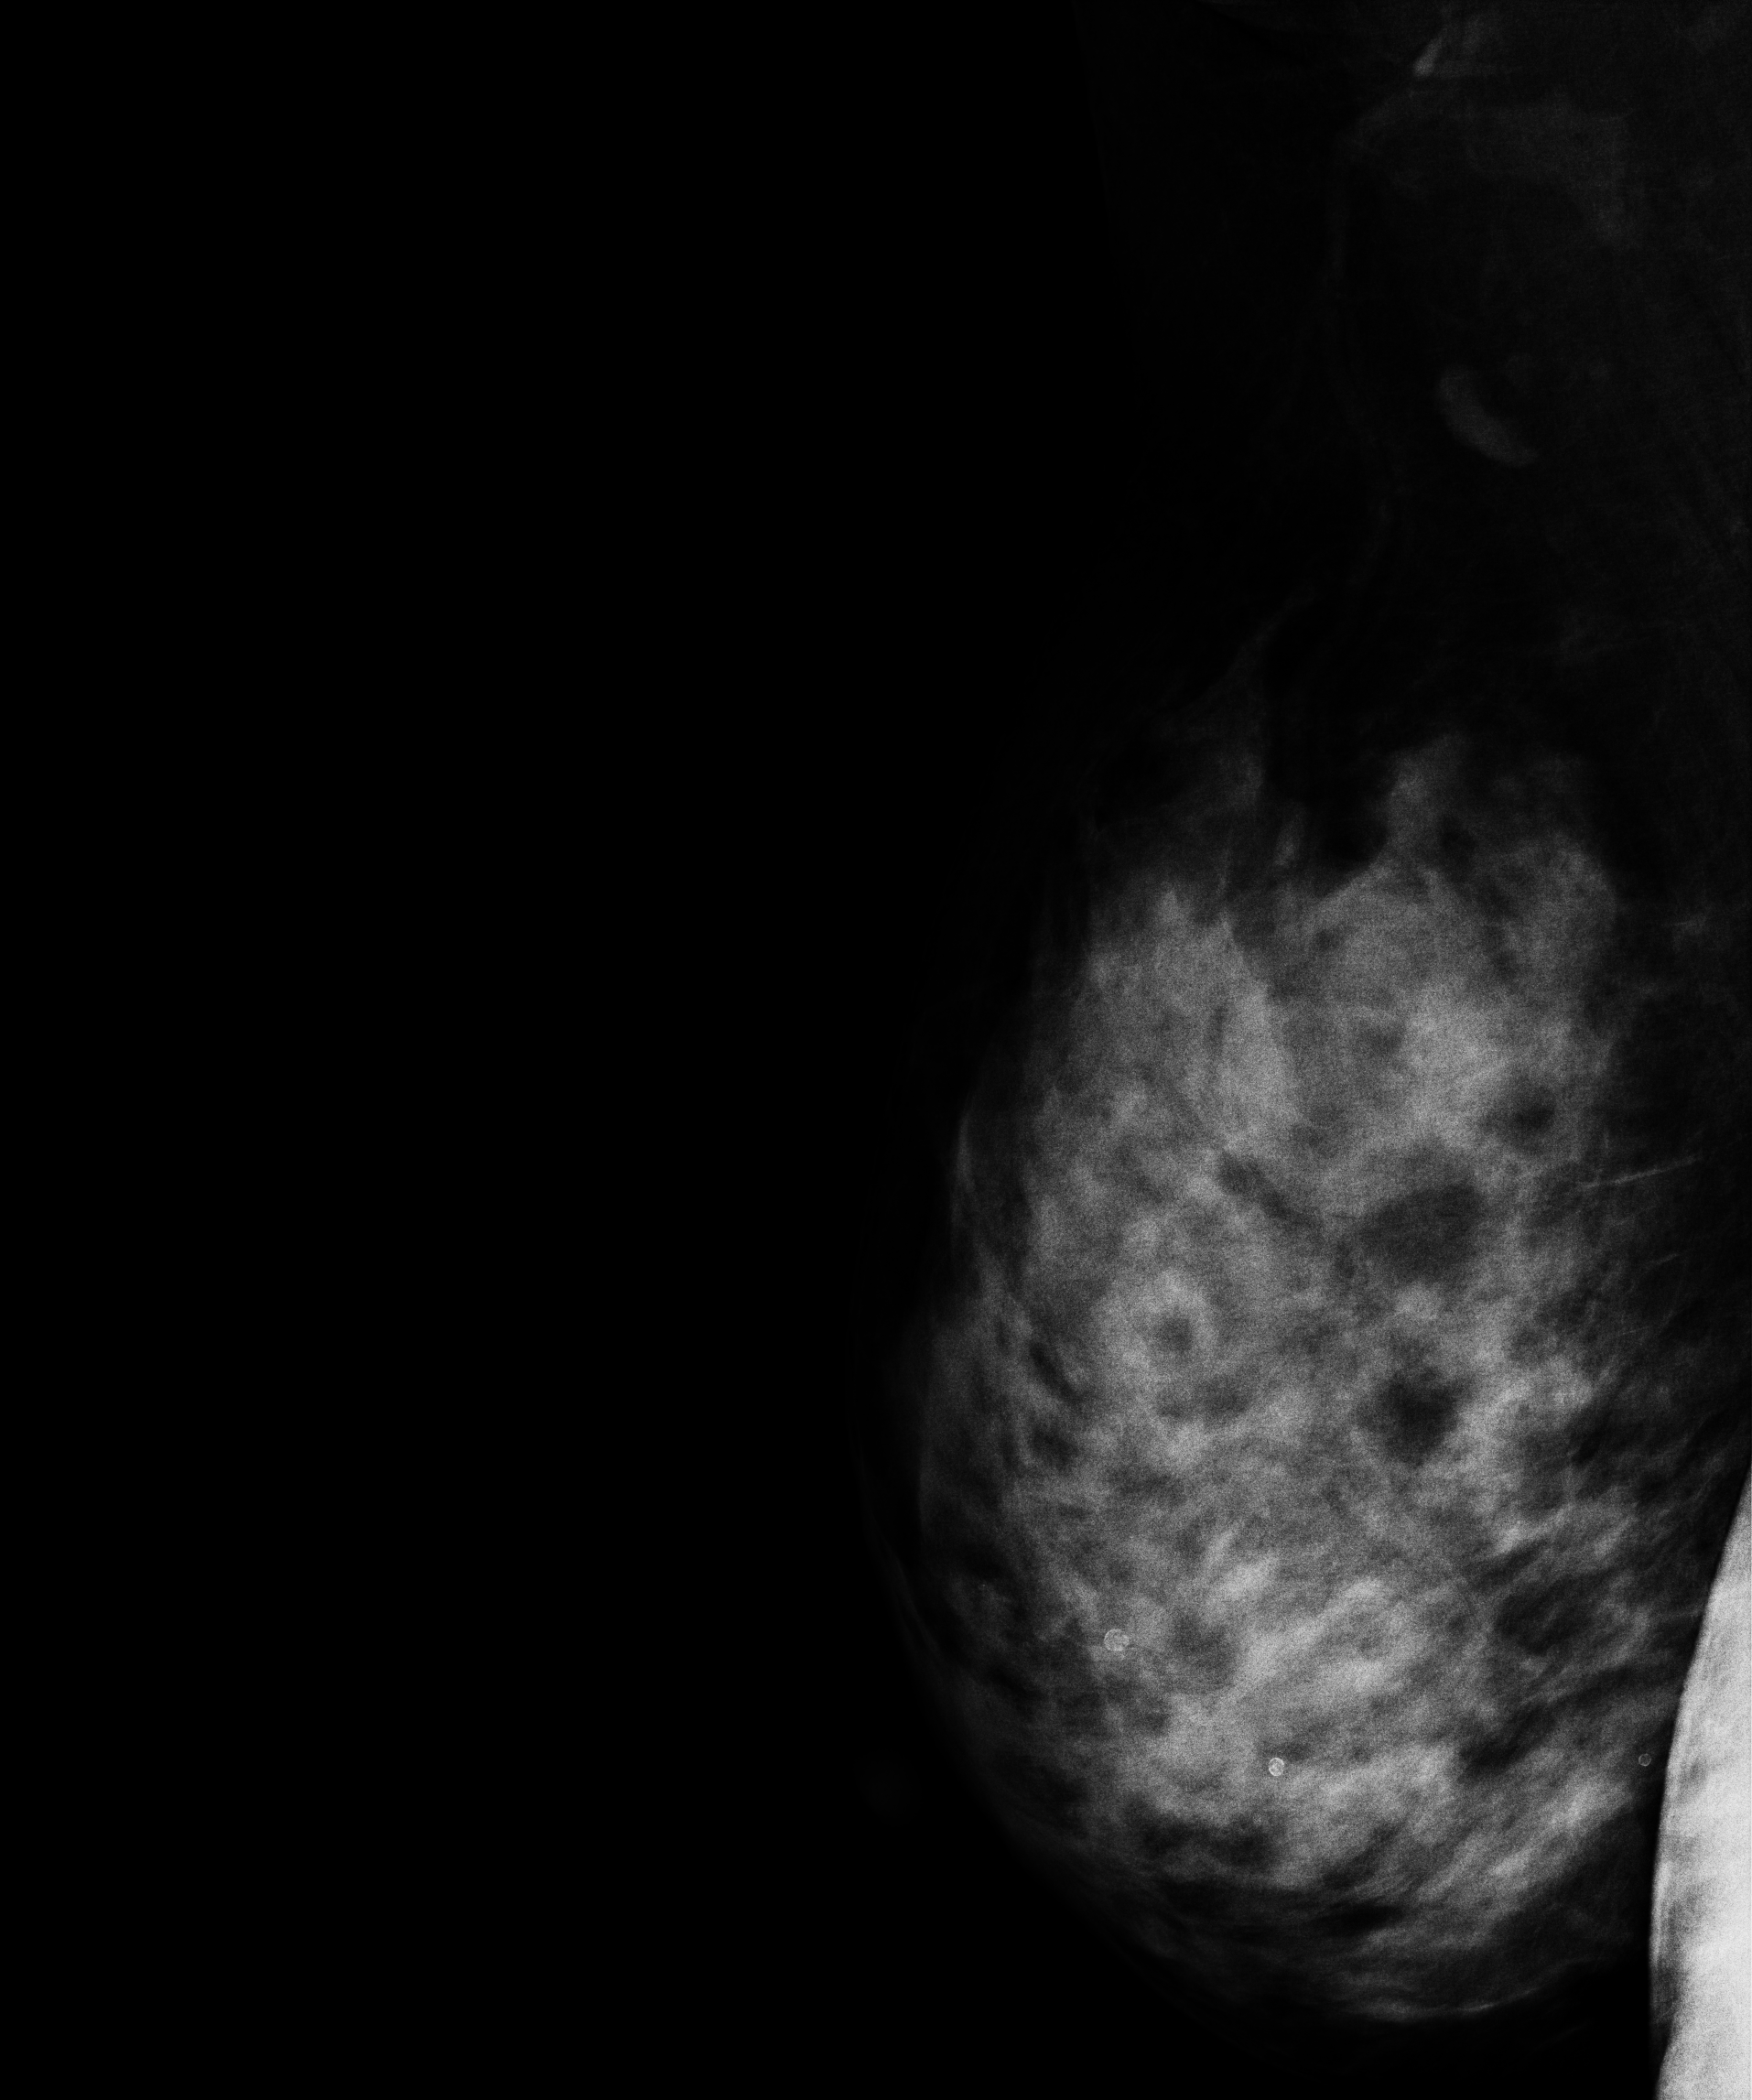
Mammogram — right medio-lateral oblique. 43-year-old patient.
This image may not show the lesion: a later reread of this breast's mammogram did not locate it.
This breast has a mass, histologically confirmed benign.